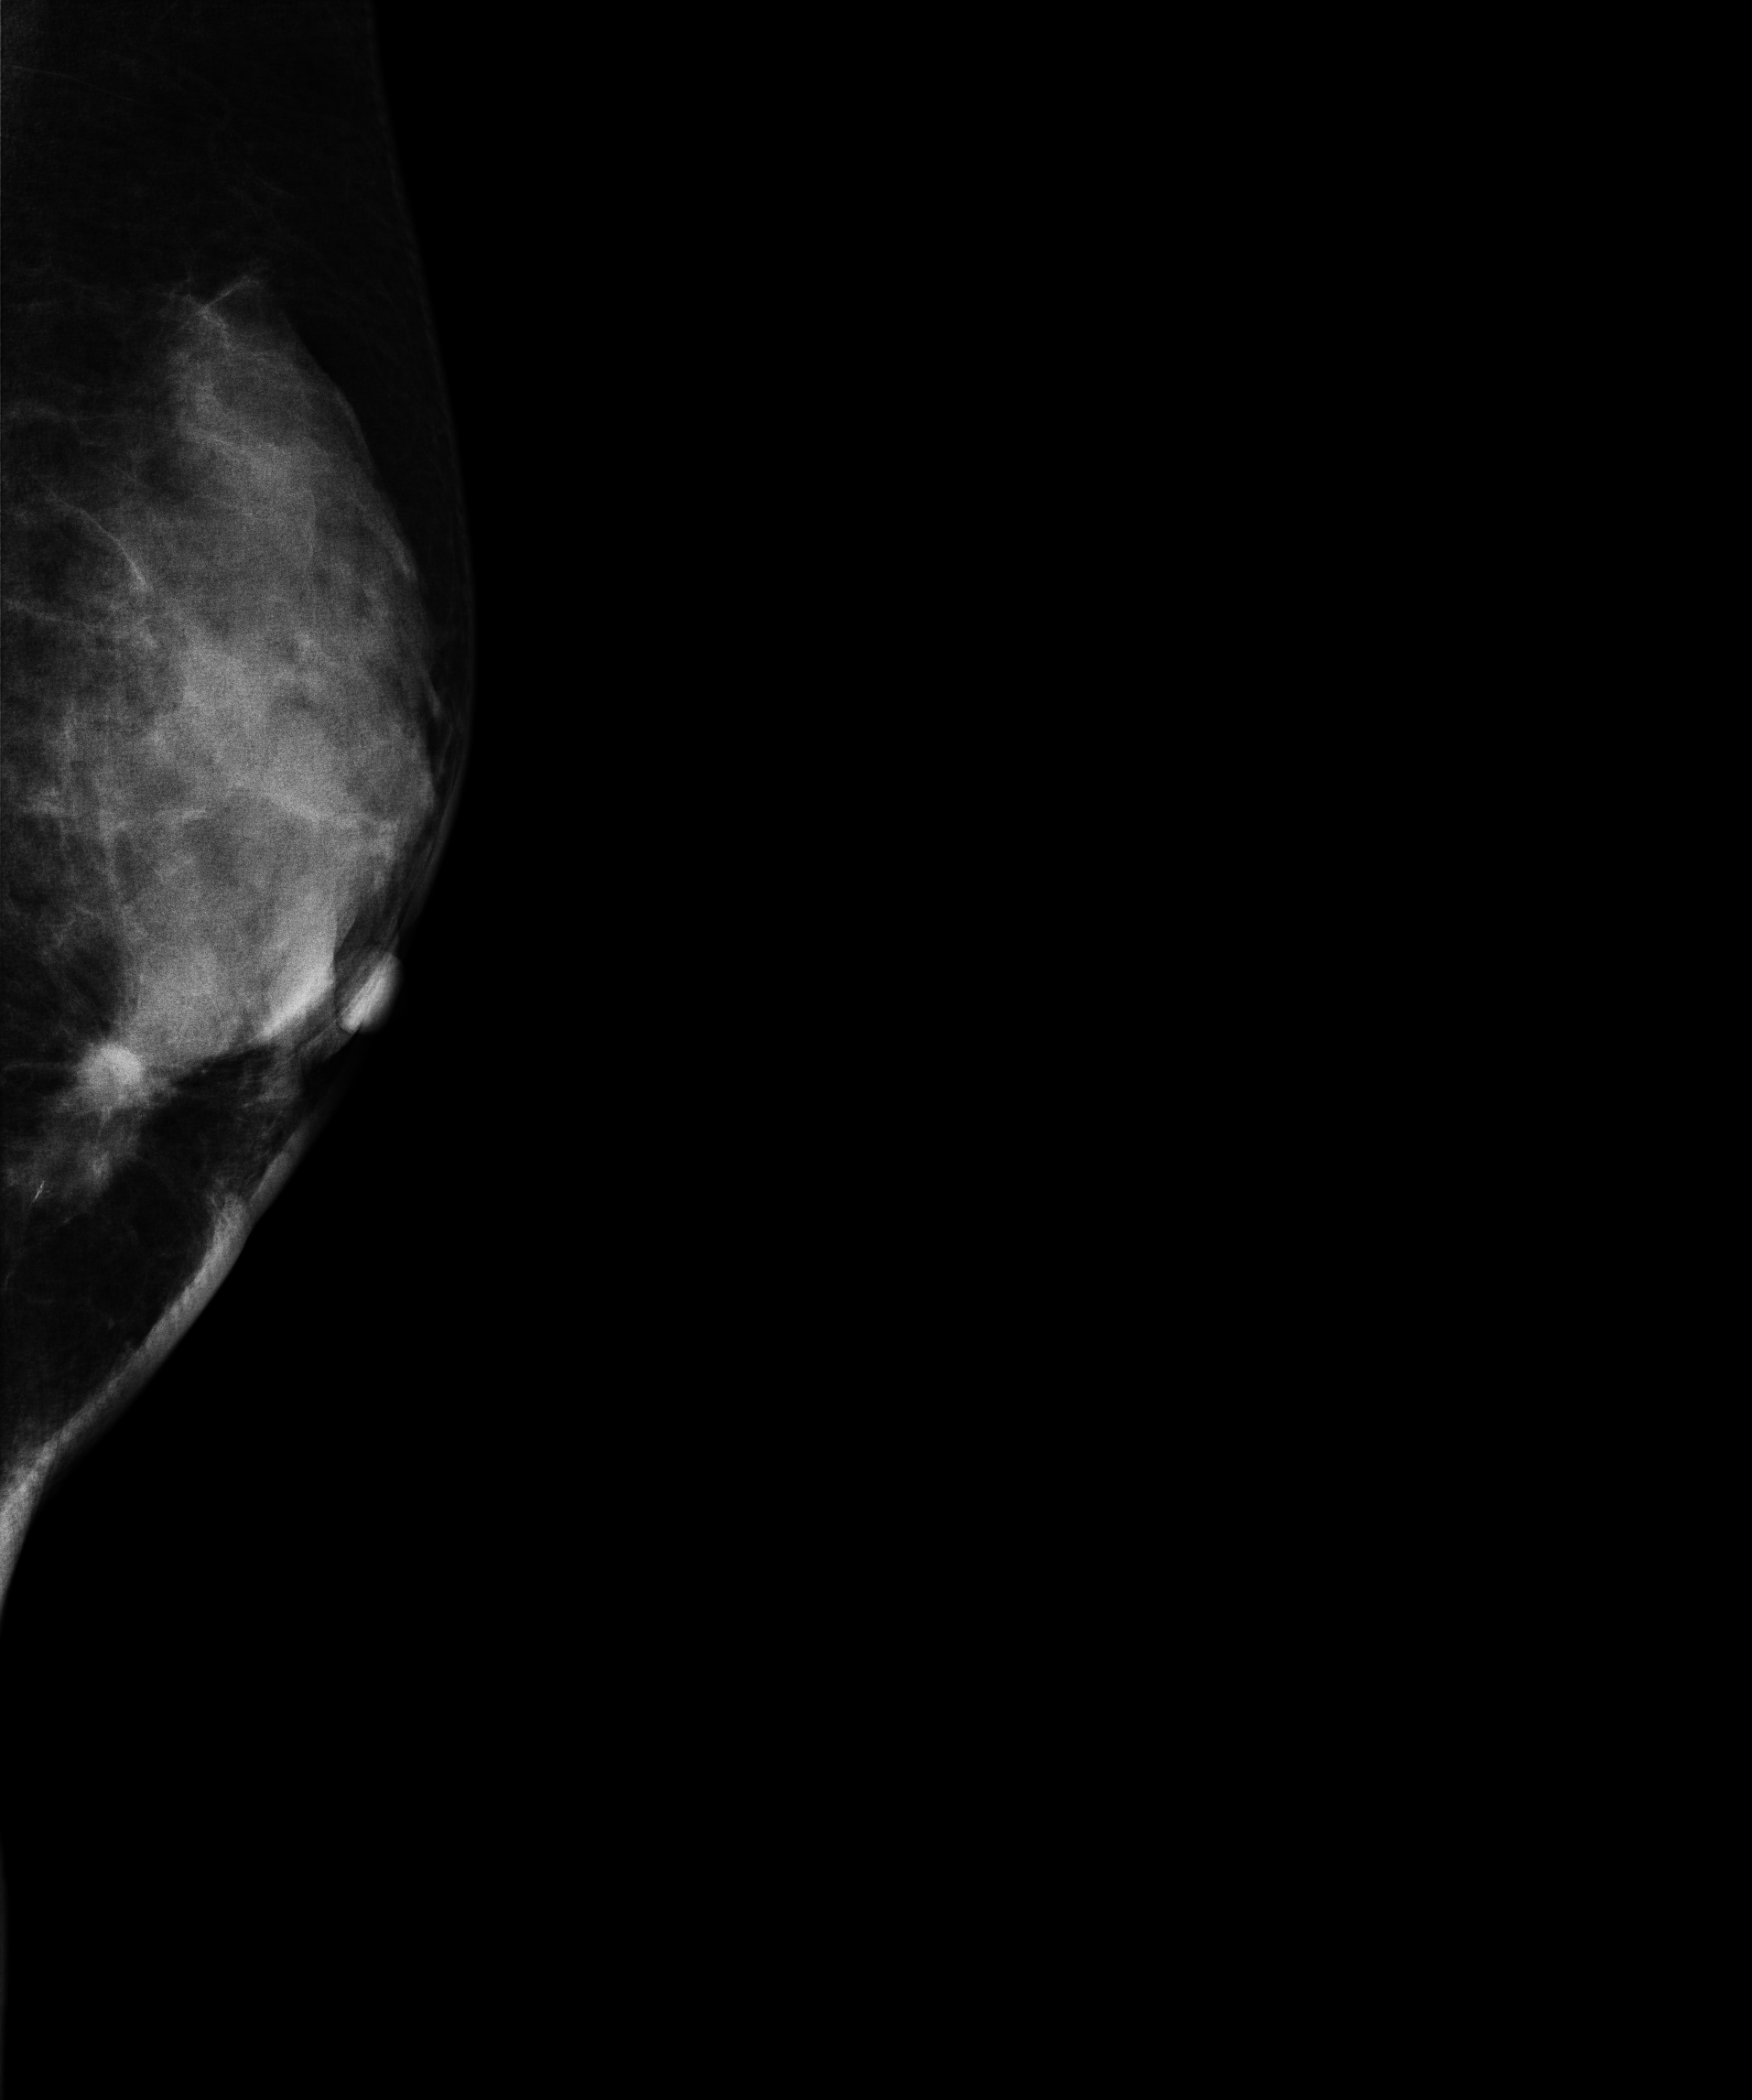
MLO mammogram of the left breast. 42-year-old patient.
This breast has a mass, pathology-confirmed malignant. Molecular subtype: luminal A.